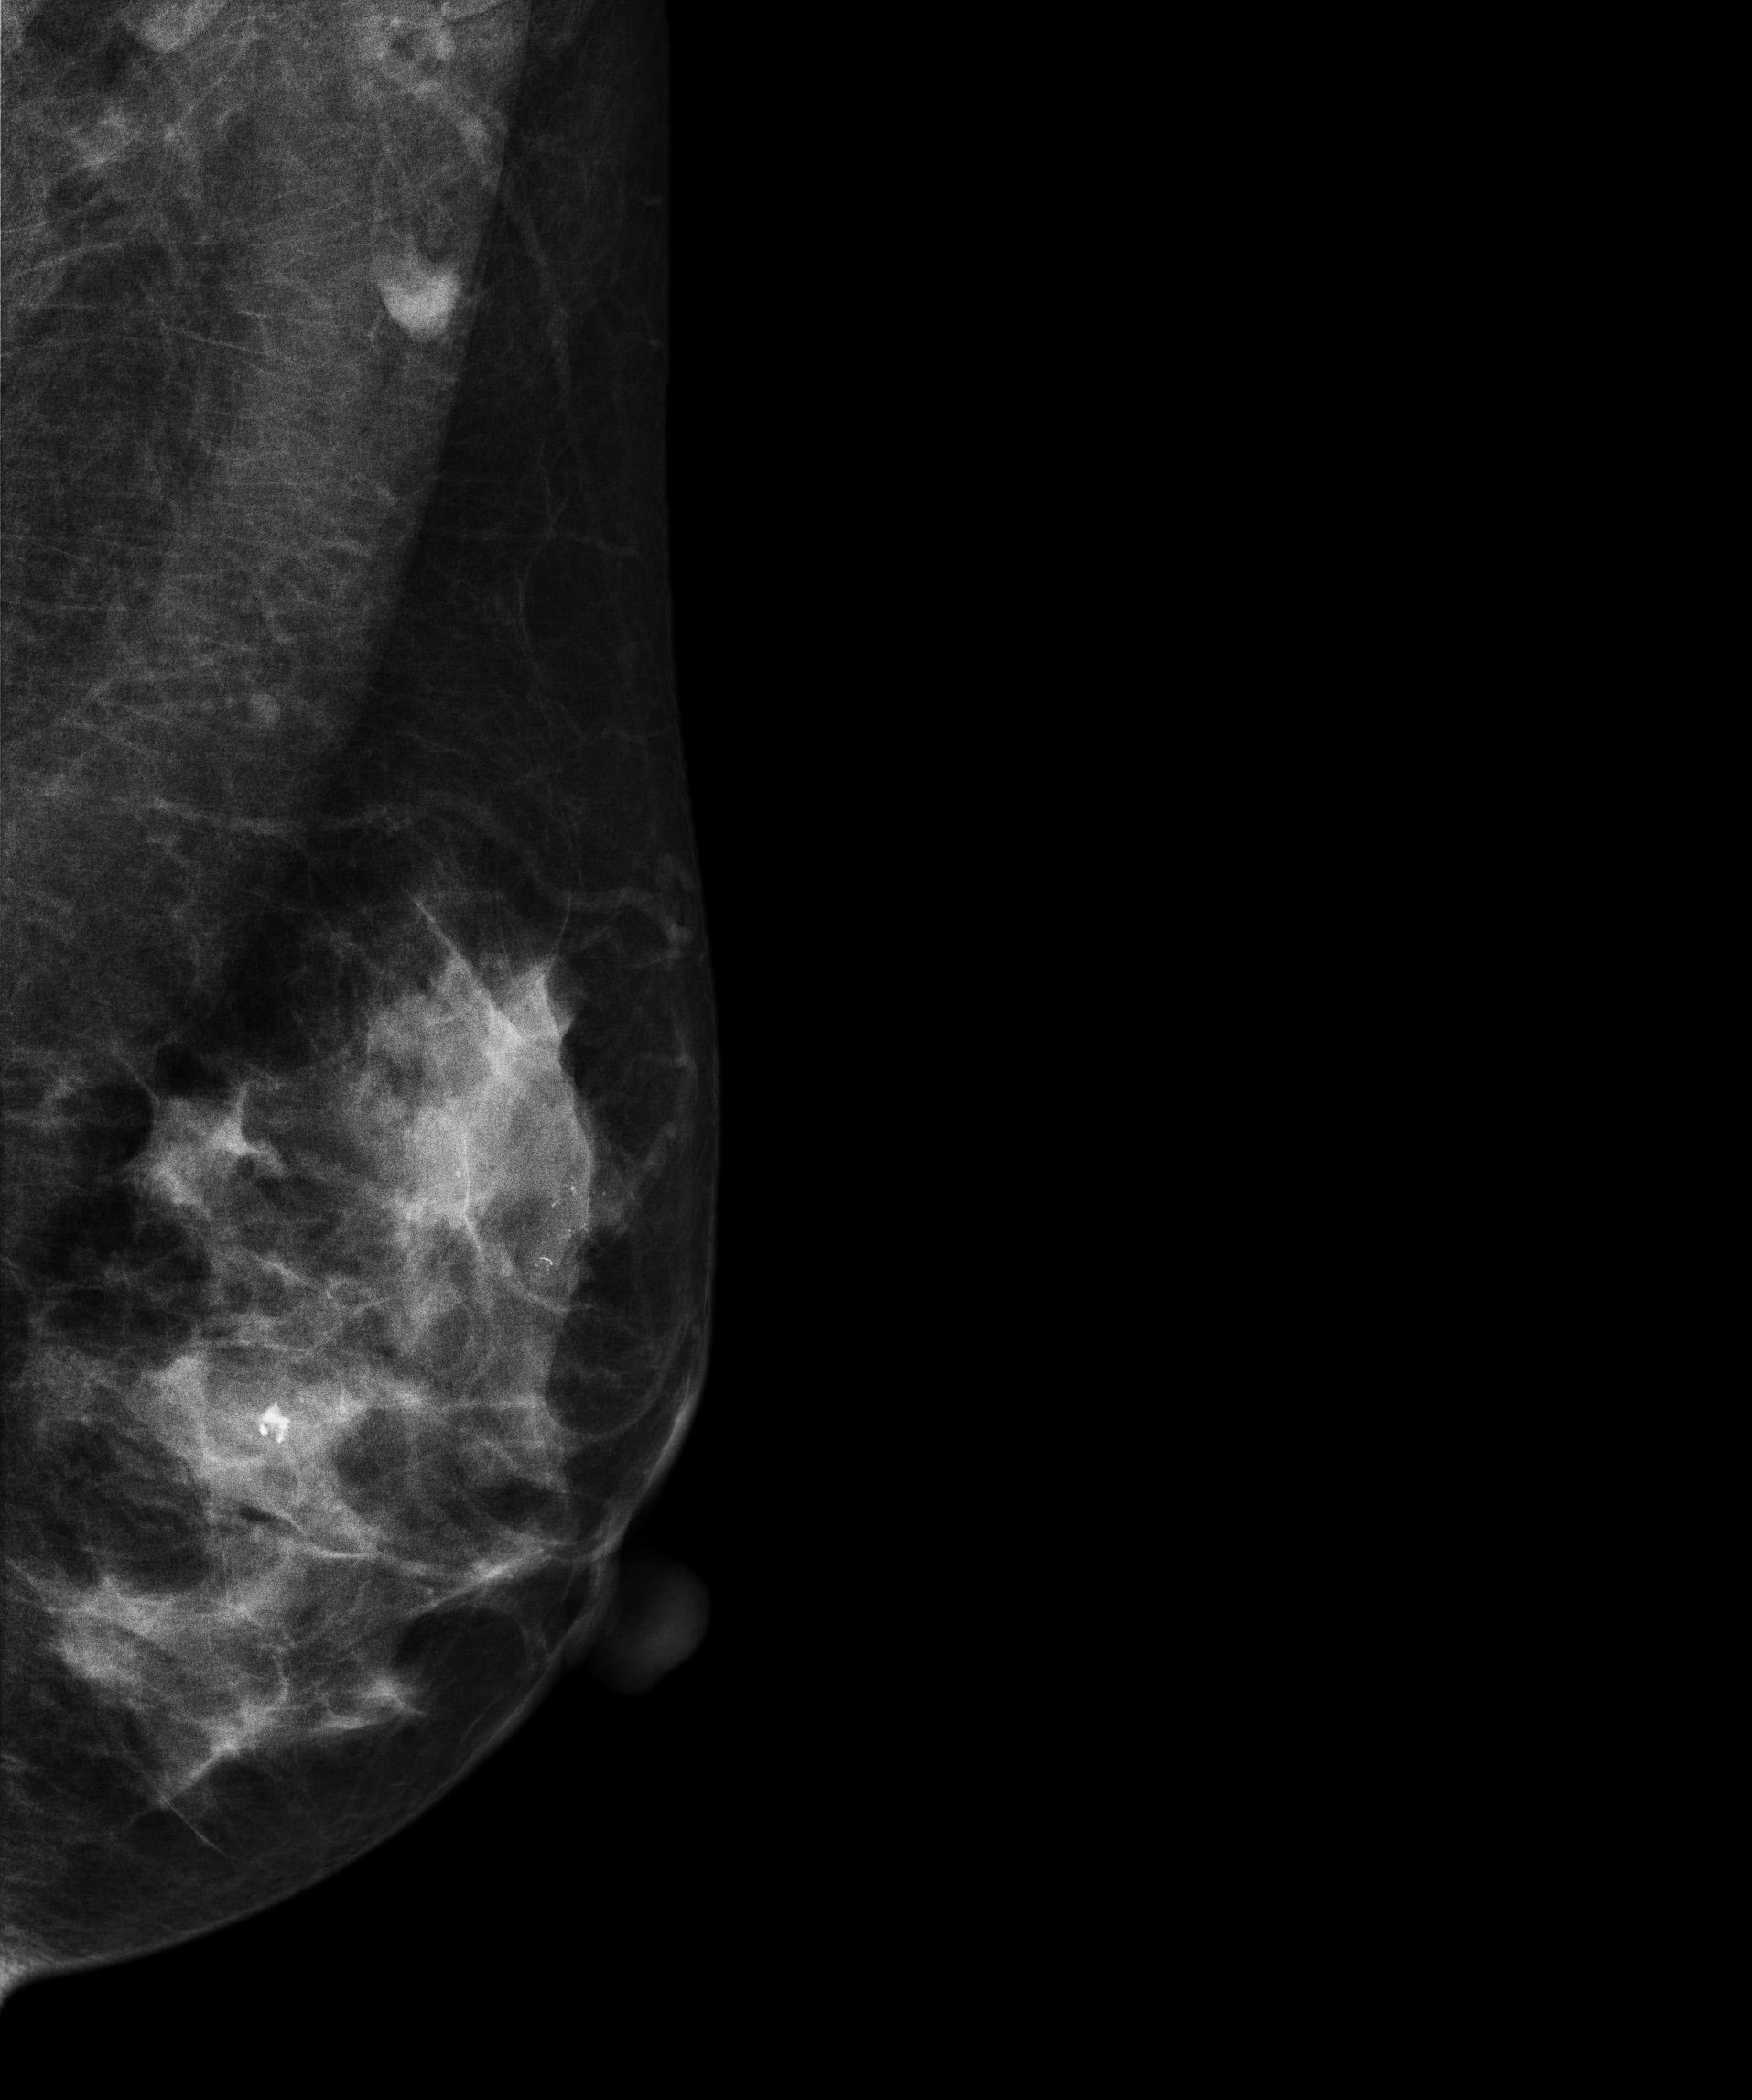
Left-breast mammogram, MLO. 35 y/o patient.
This breast has calcifications, histologically confirmed malignant. Molecular subtype: HER2-enriched.